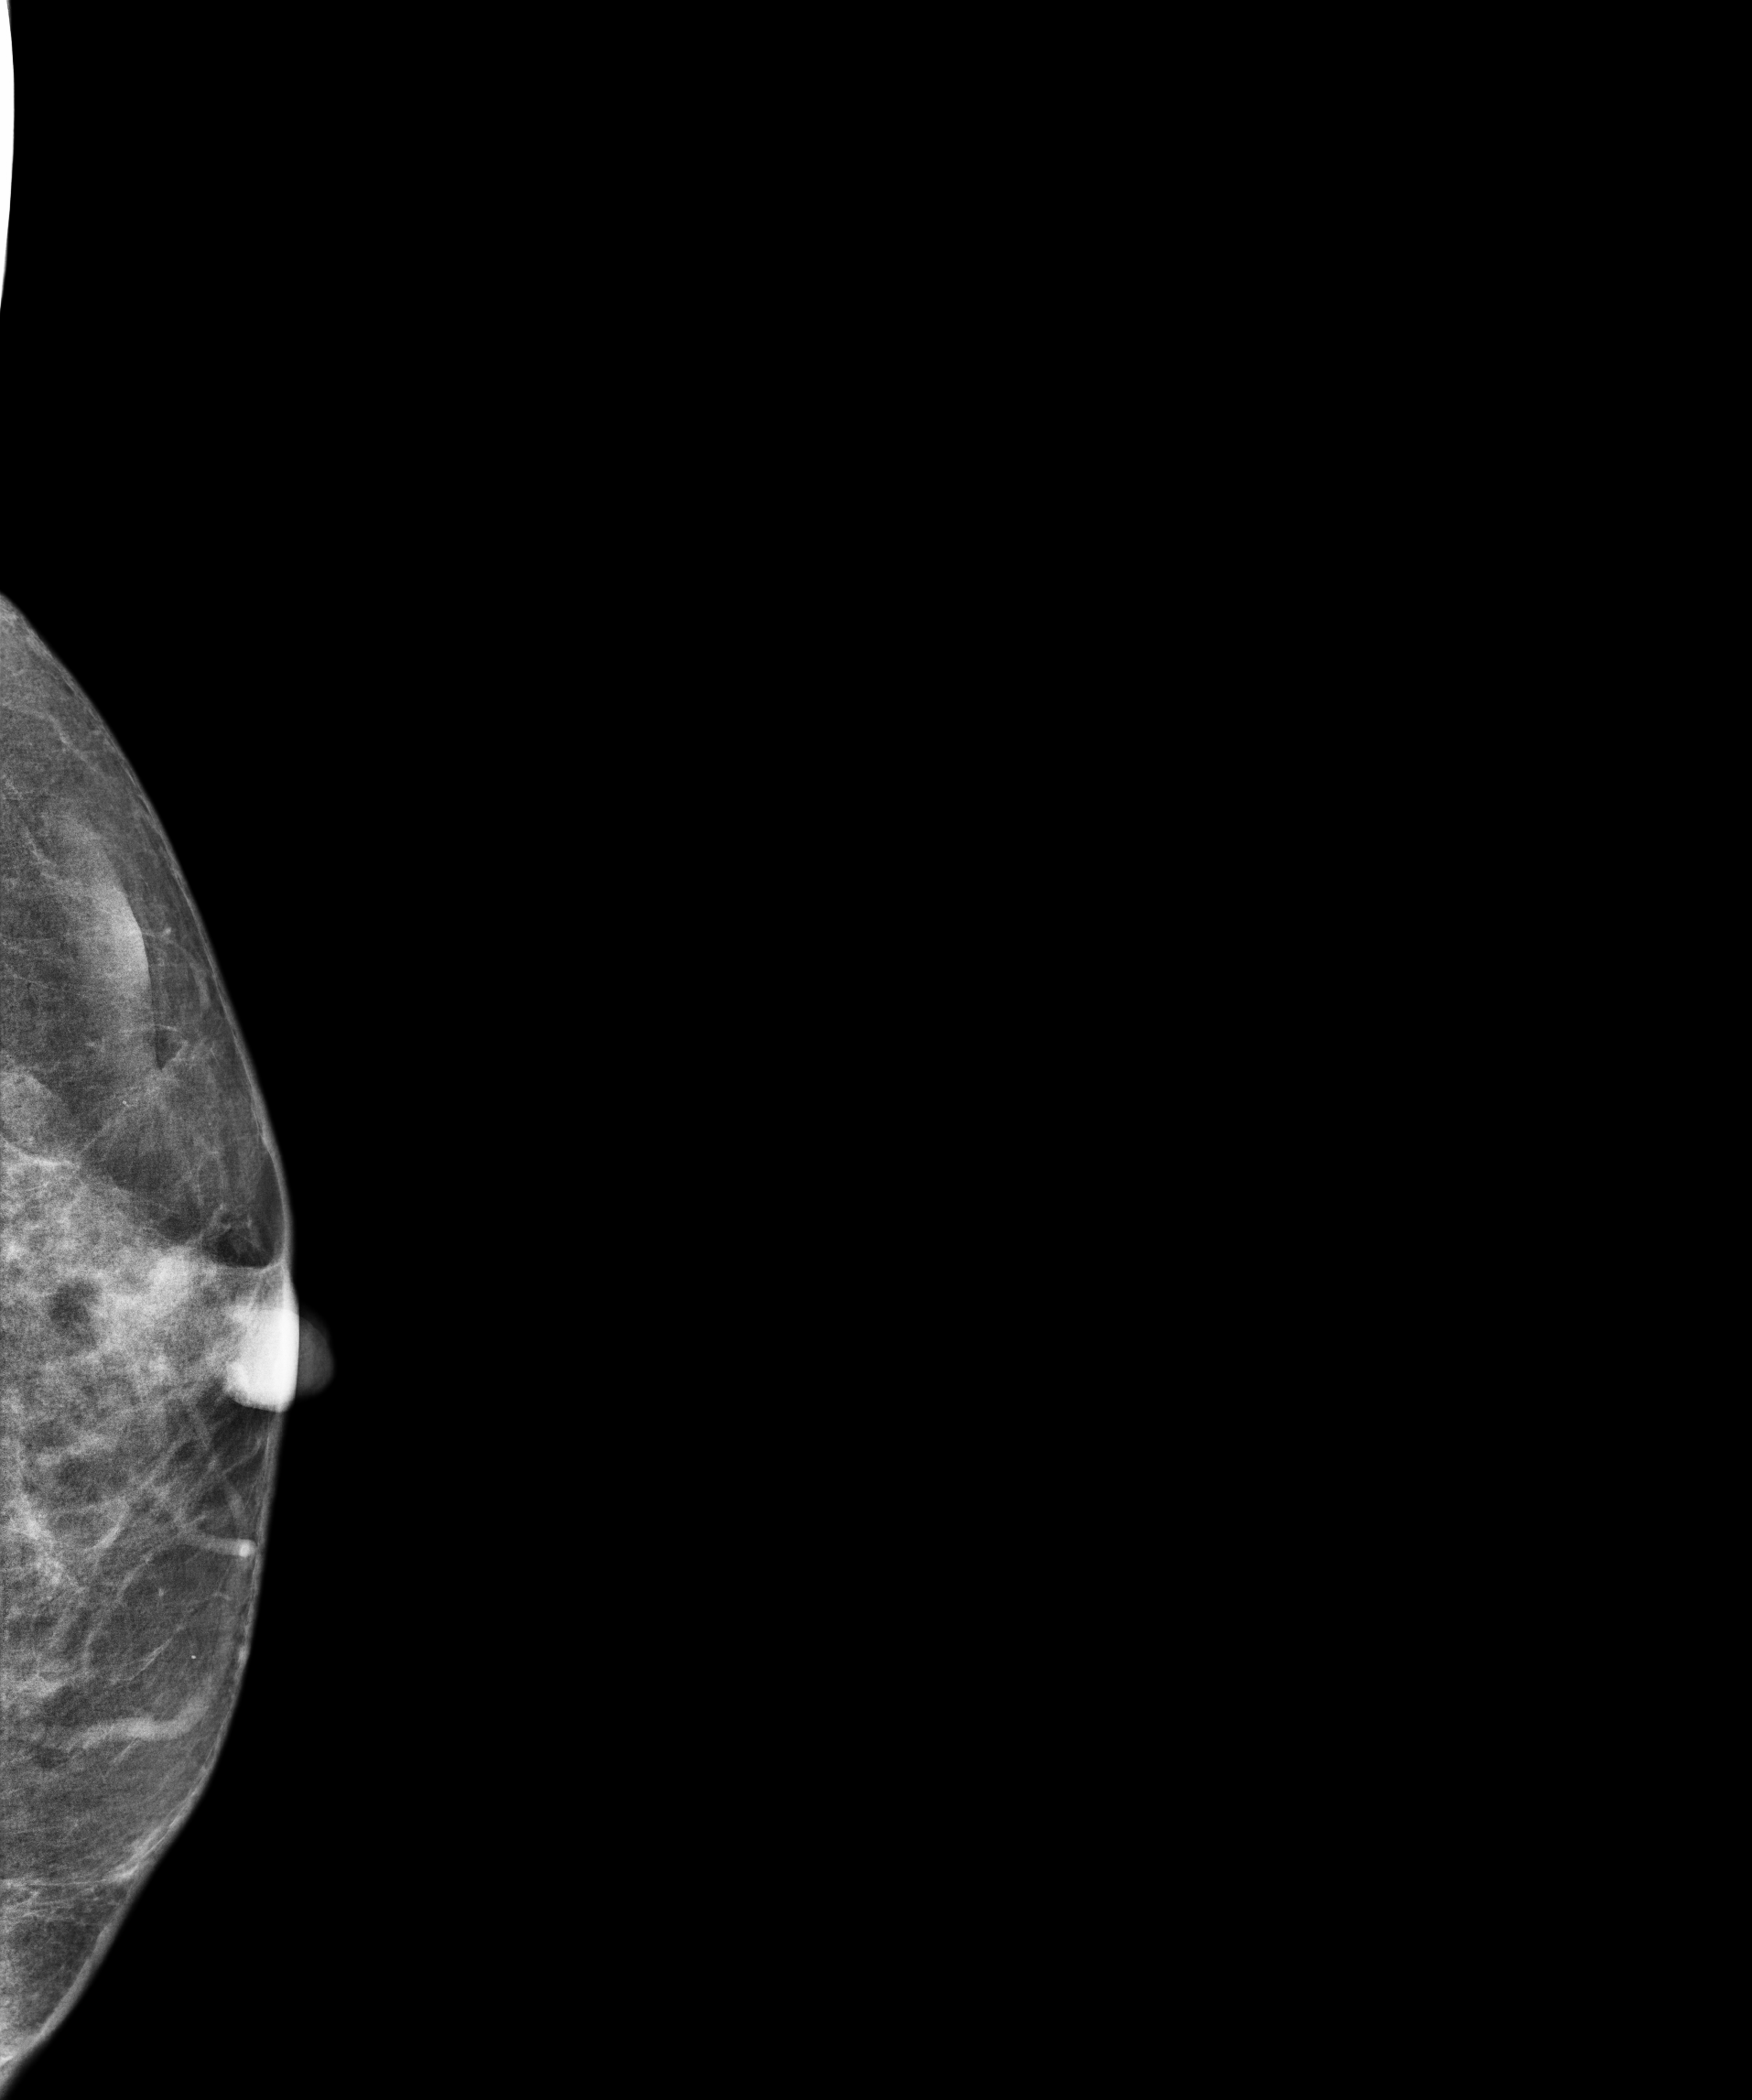
Mammogram, left breast, CC view. 52-year-old patient.
Contralateral breast — no documented abnormality on this side.